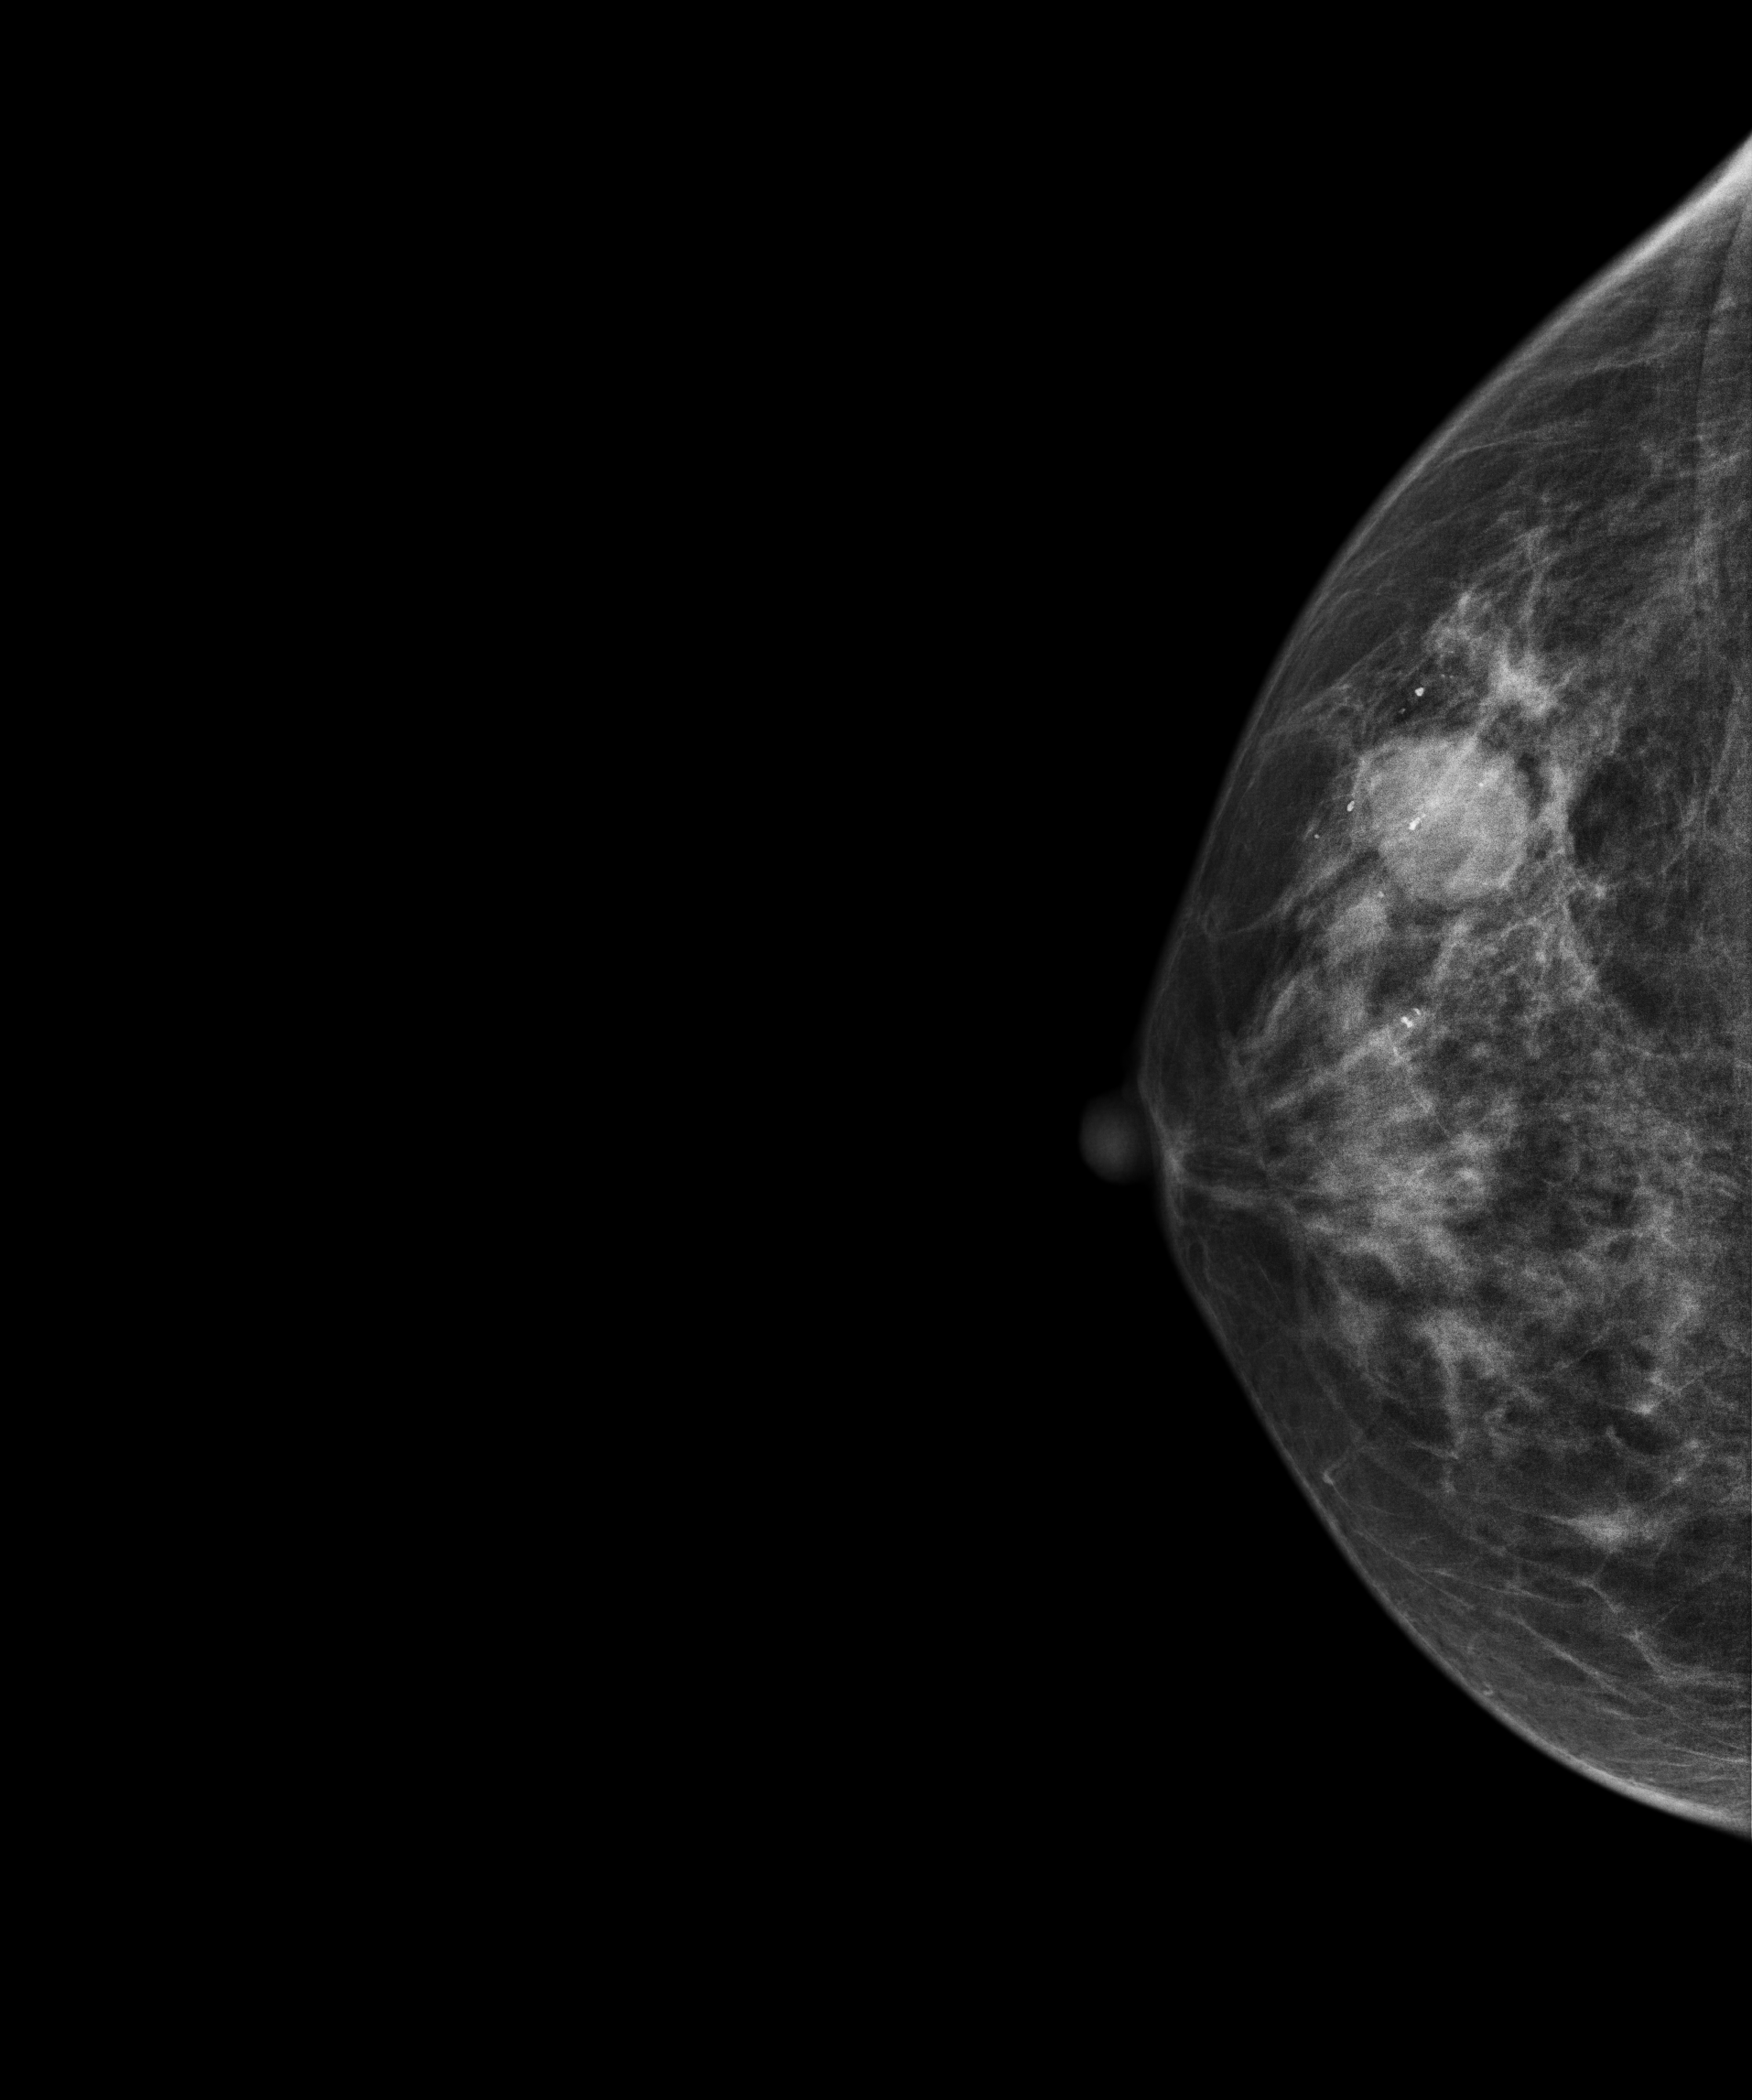
Mammogram, right breast, CC view. 53 y/o patient.
This breast has a mass and calcifications, histologically confirmed malignant. Molecular subtype: triple-negative.